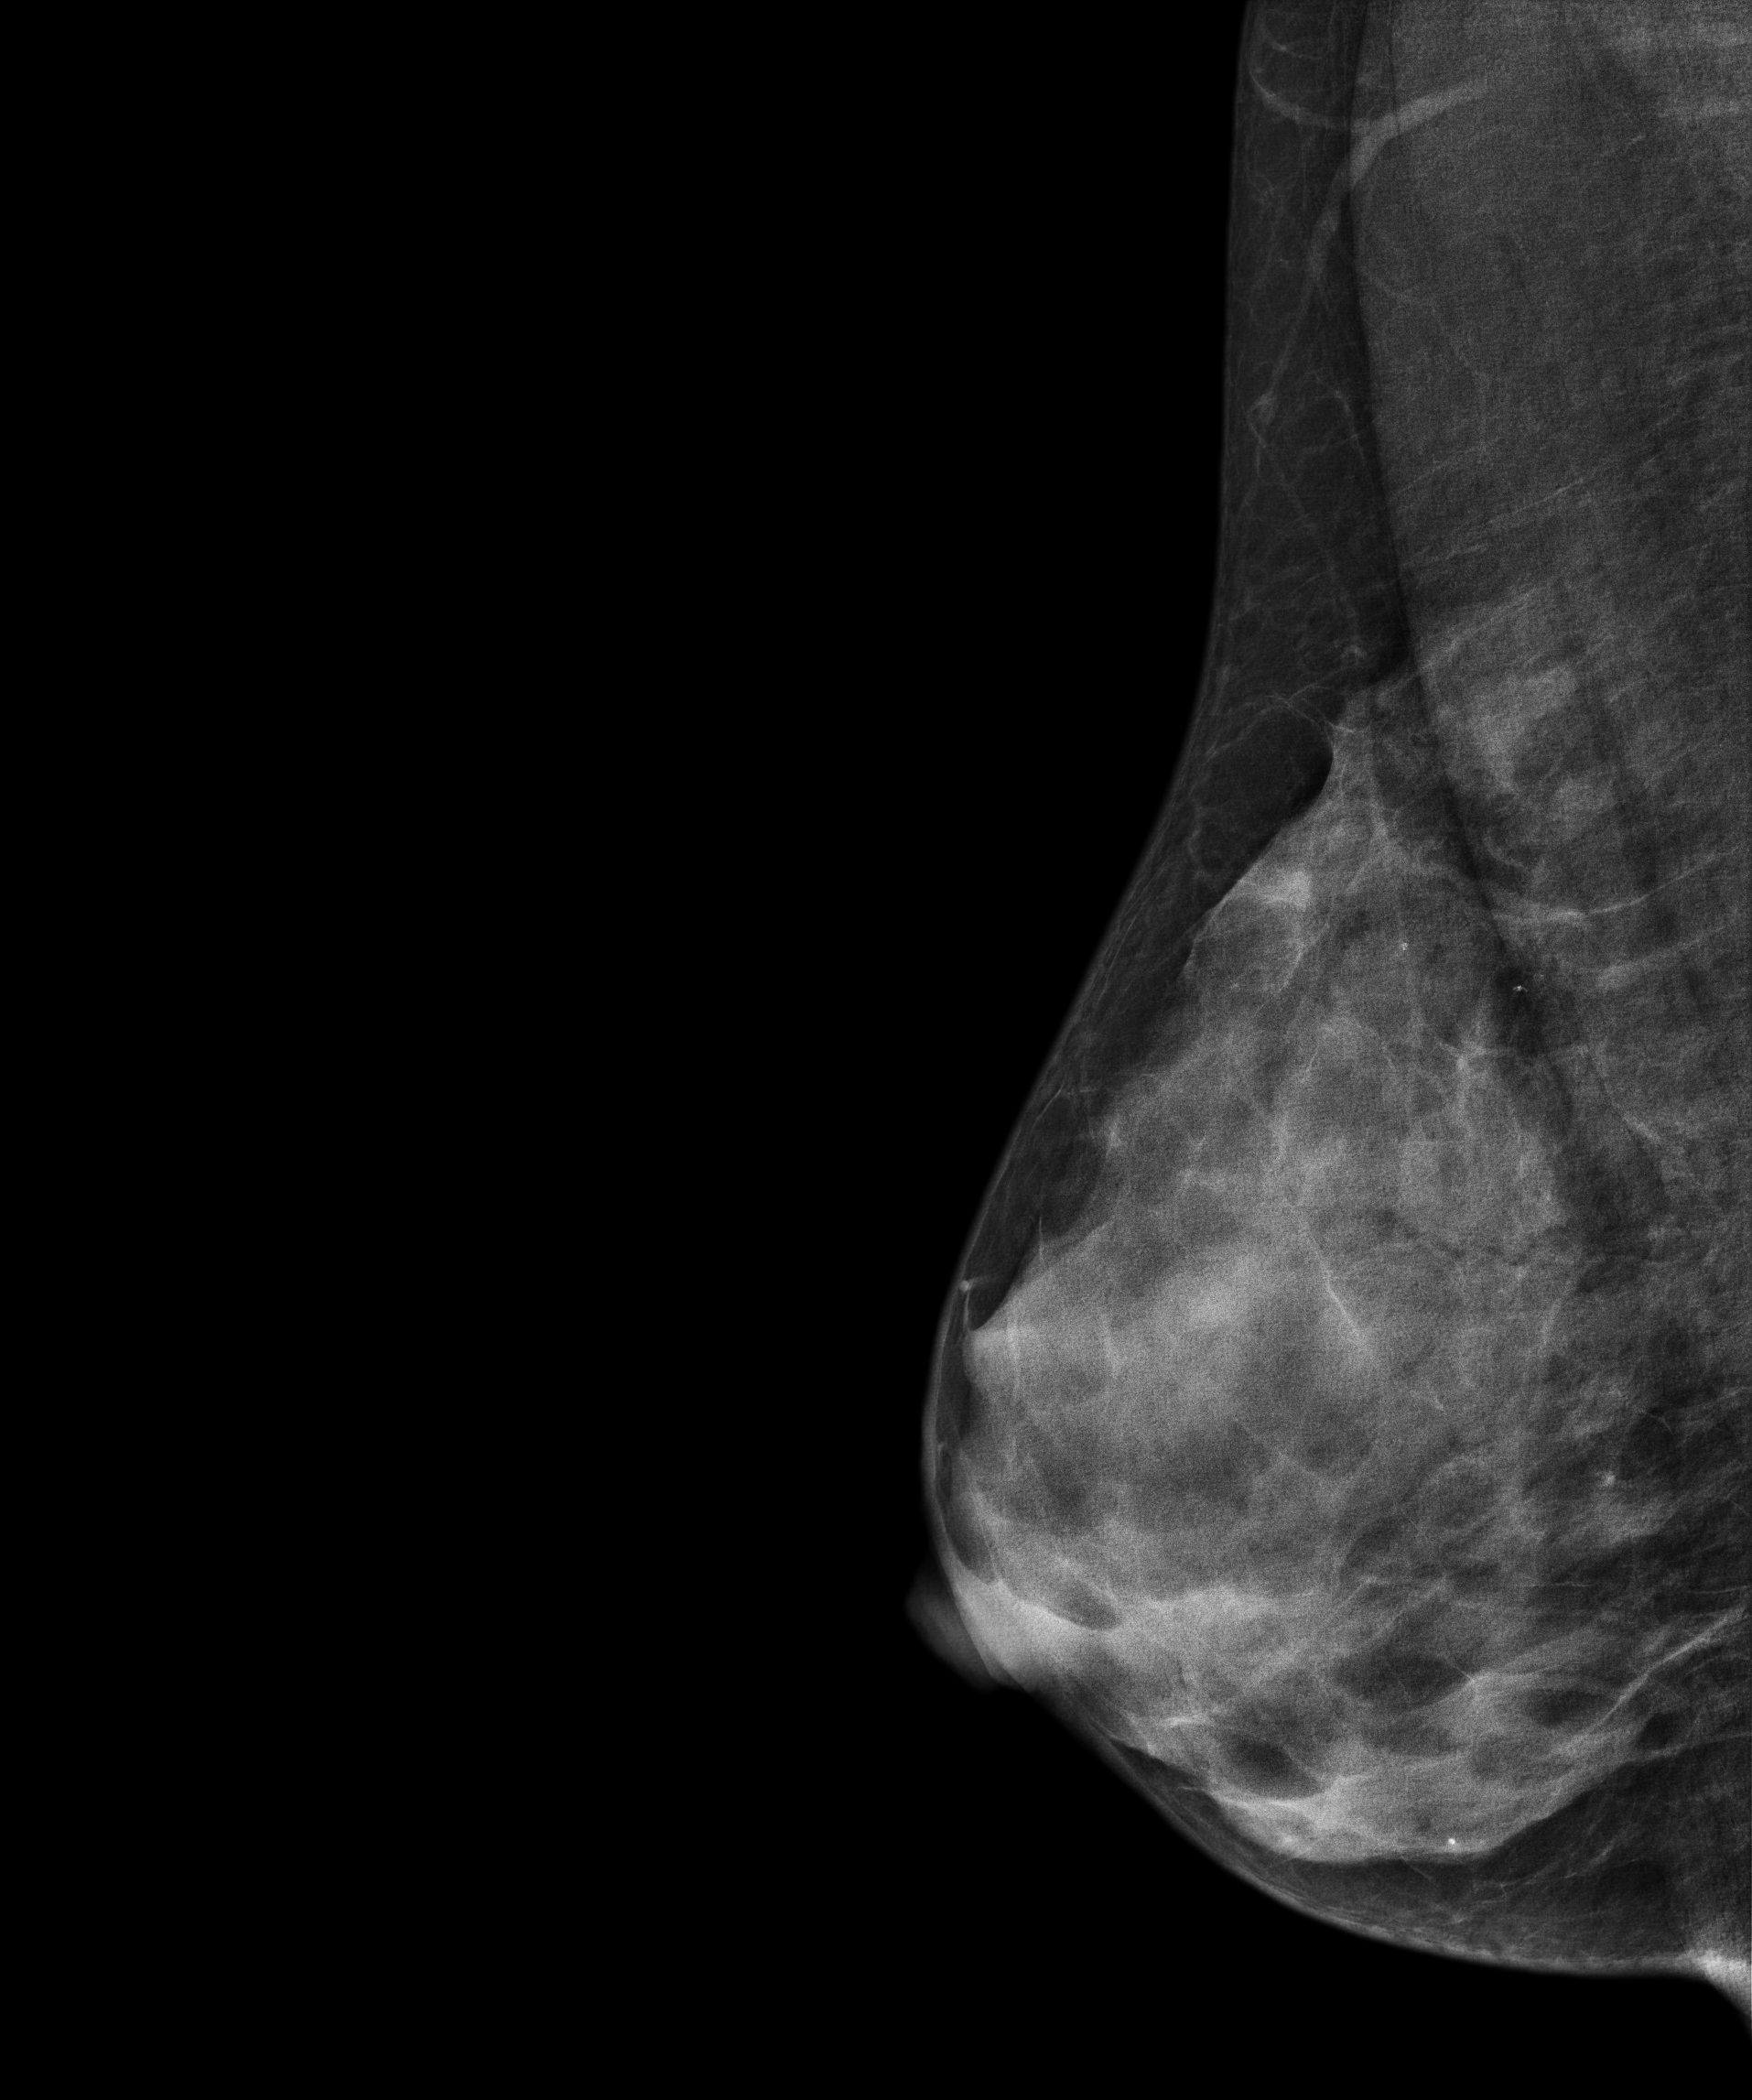
MLO mammogram of the right breast. 46-year-old patient.
This breast has calcifications, histologically confirmed benign.